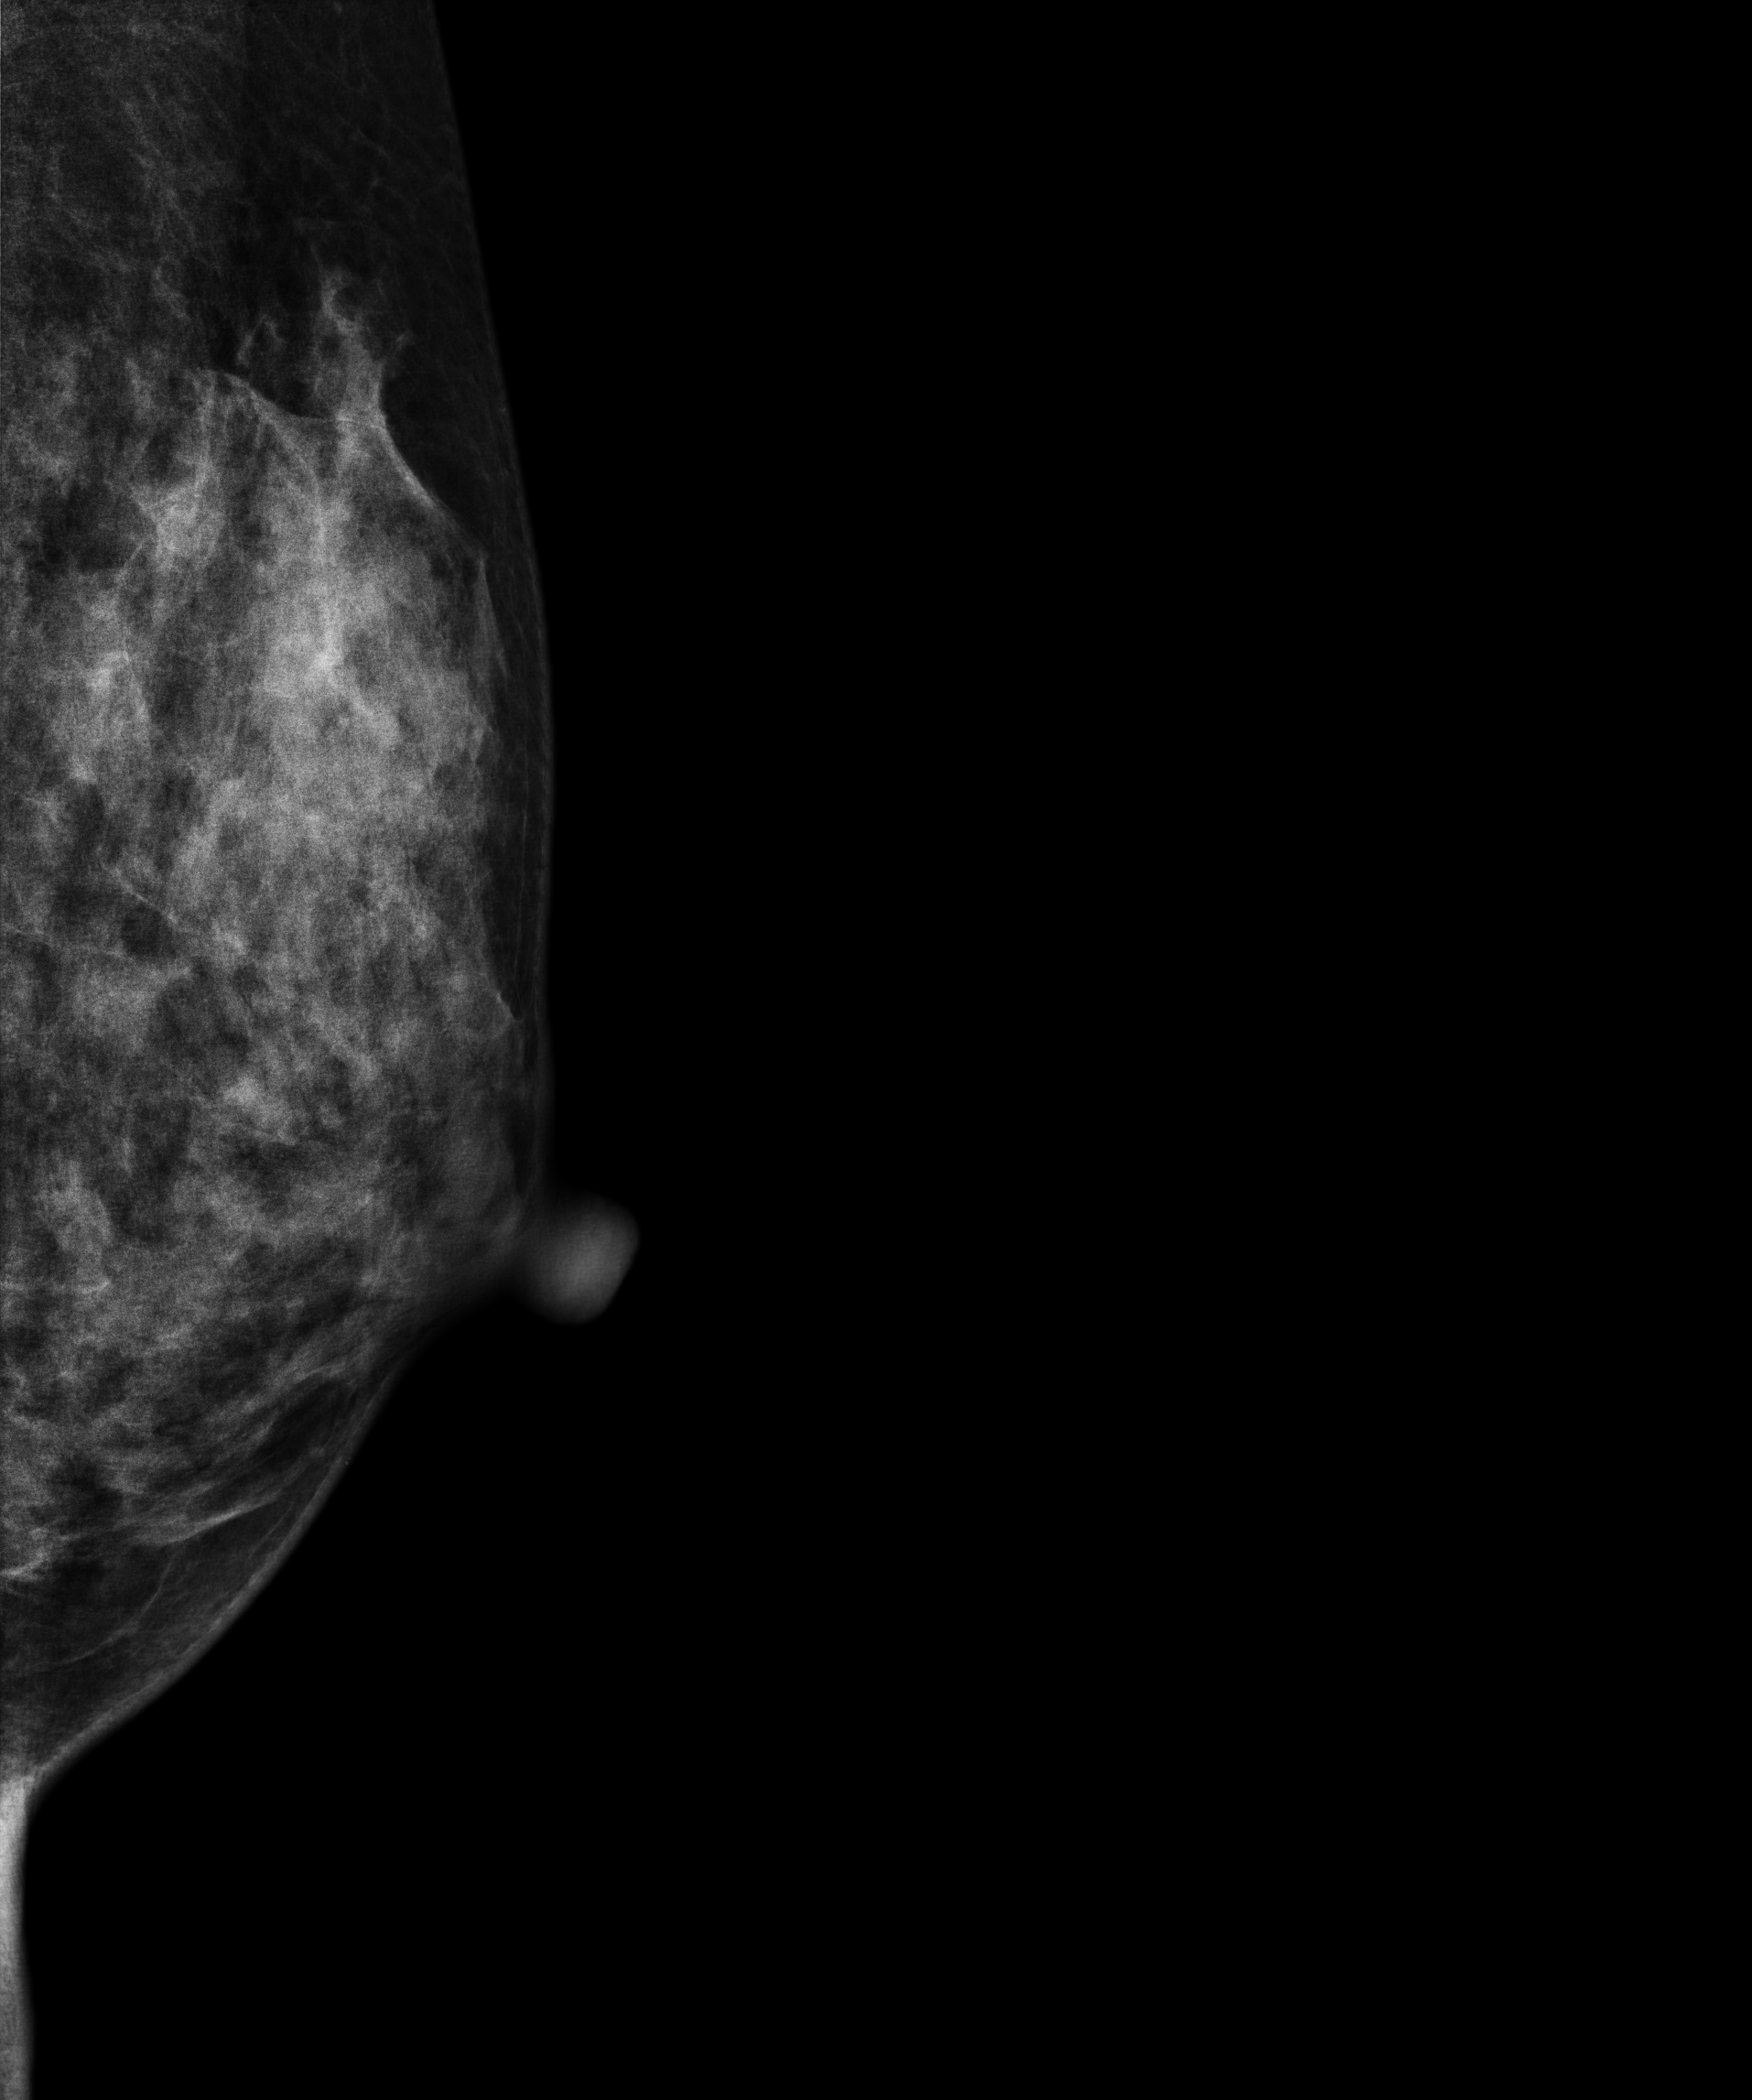
Digital mammography. Left breast, MLO projection. 45 y/o patient.
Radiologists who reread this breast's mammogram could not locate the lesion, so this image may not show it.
This breast has a mass, biopsy-confirmed malignant.